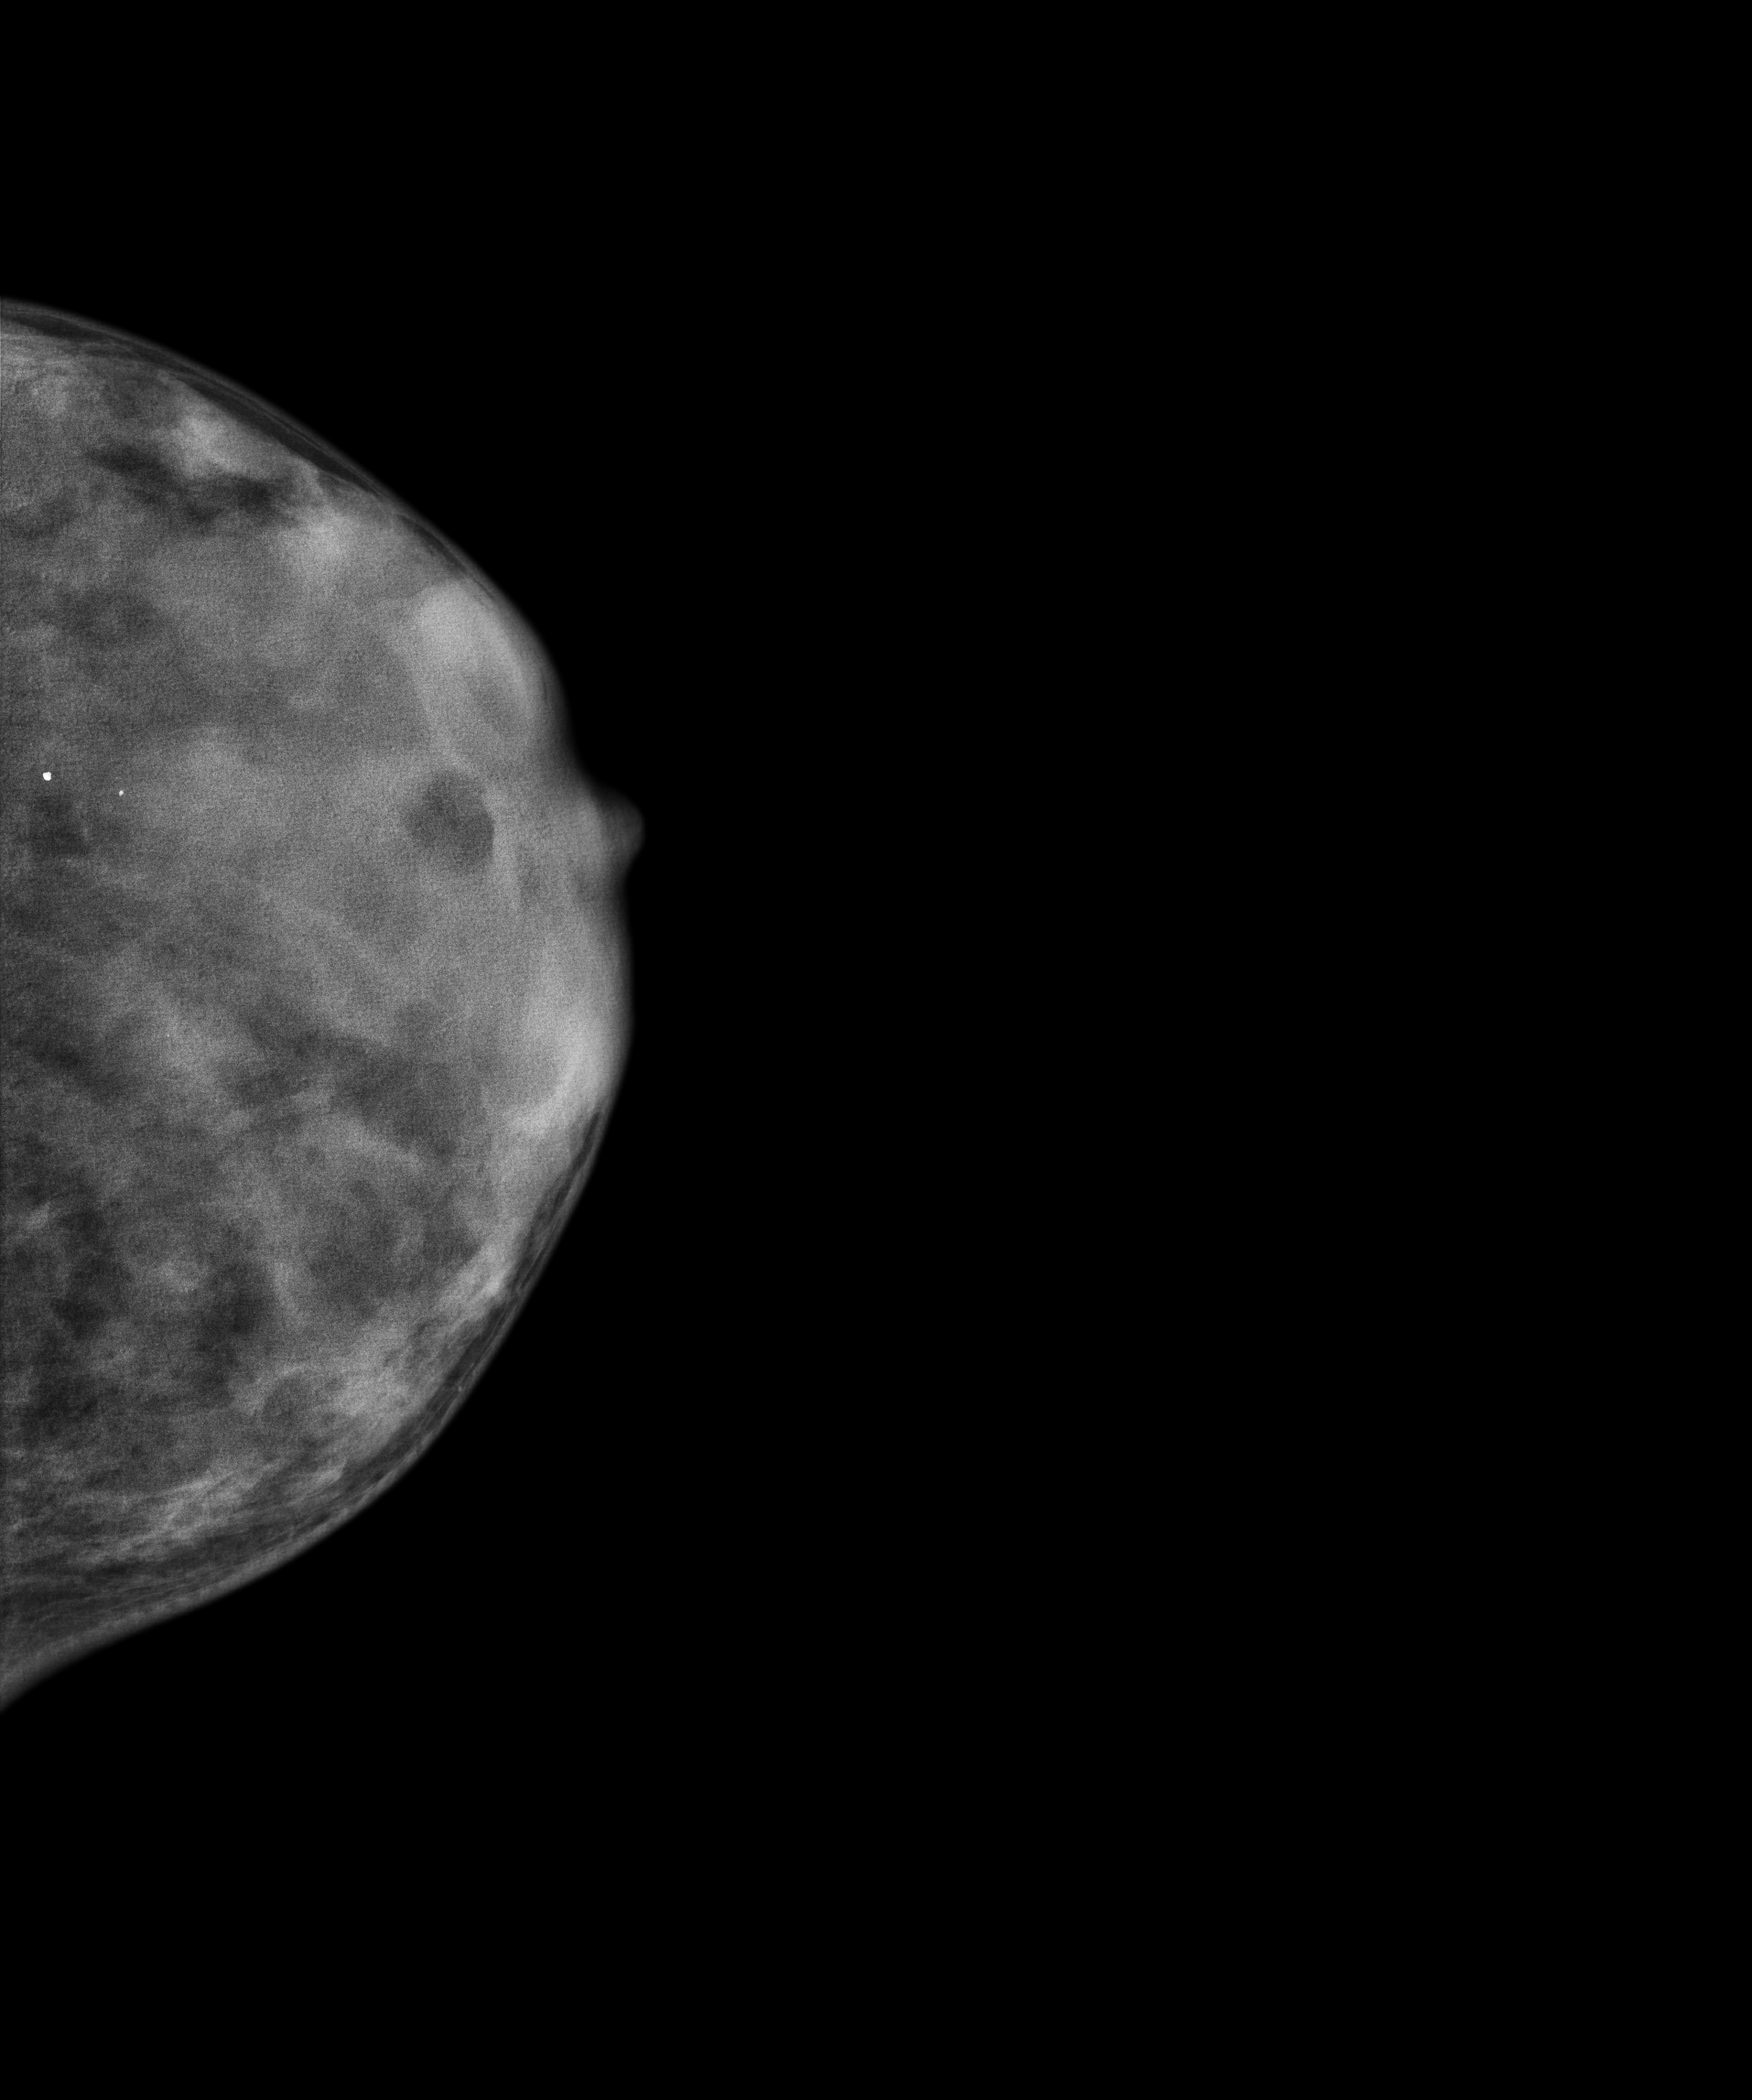
CC mammogram of the left breast. 21-year-old patient.
This breast has a mass, biopsy-proven benign.